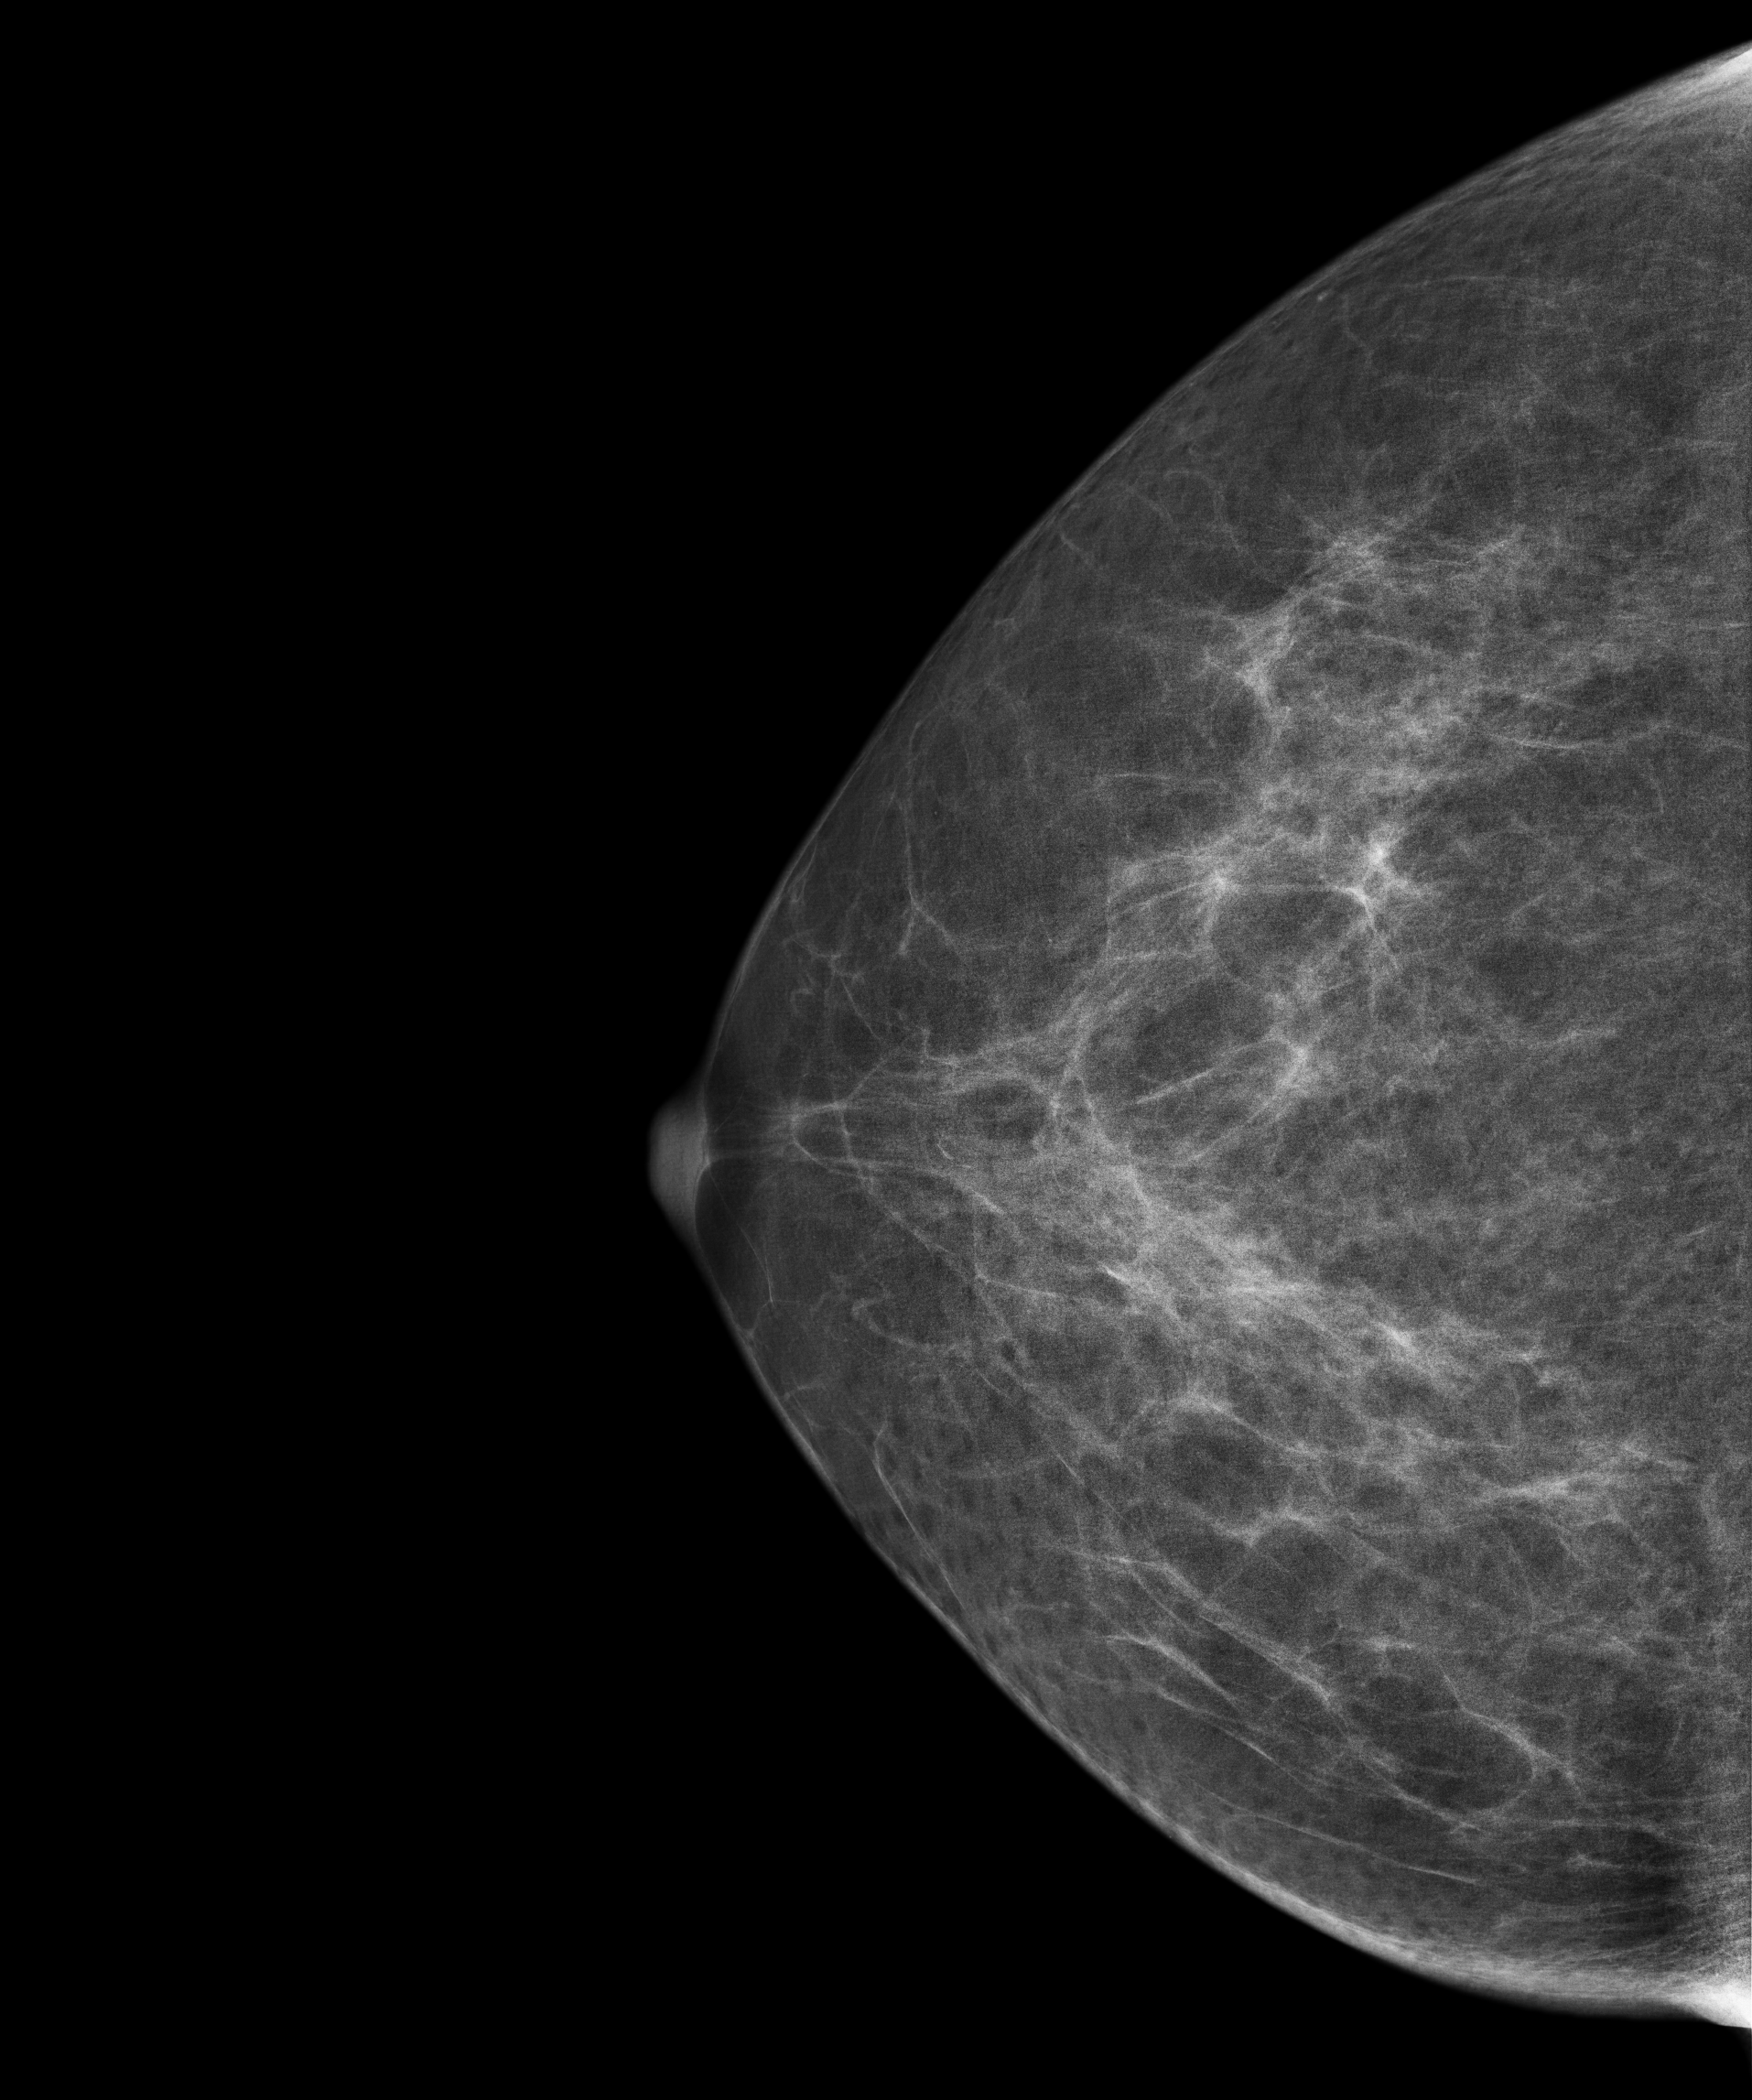
Digital mammography. Right breast, cranio-caudal projection. 58 y/o patient.
Contralateral breast — no documented abnormality on this side.